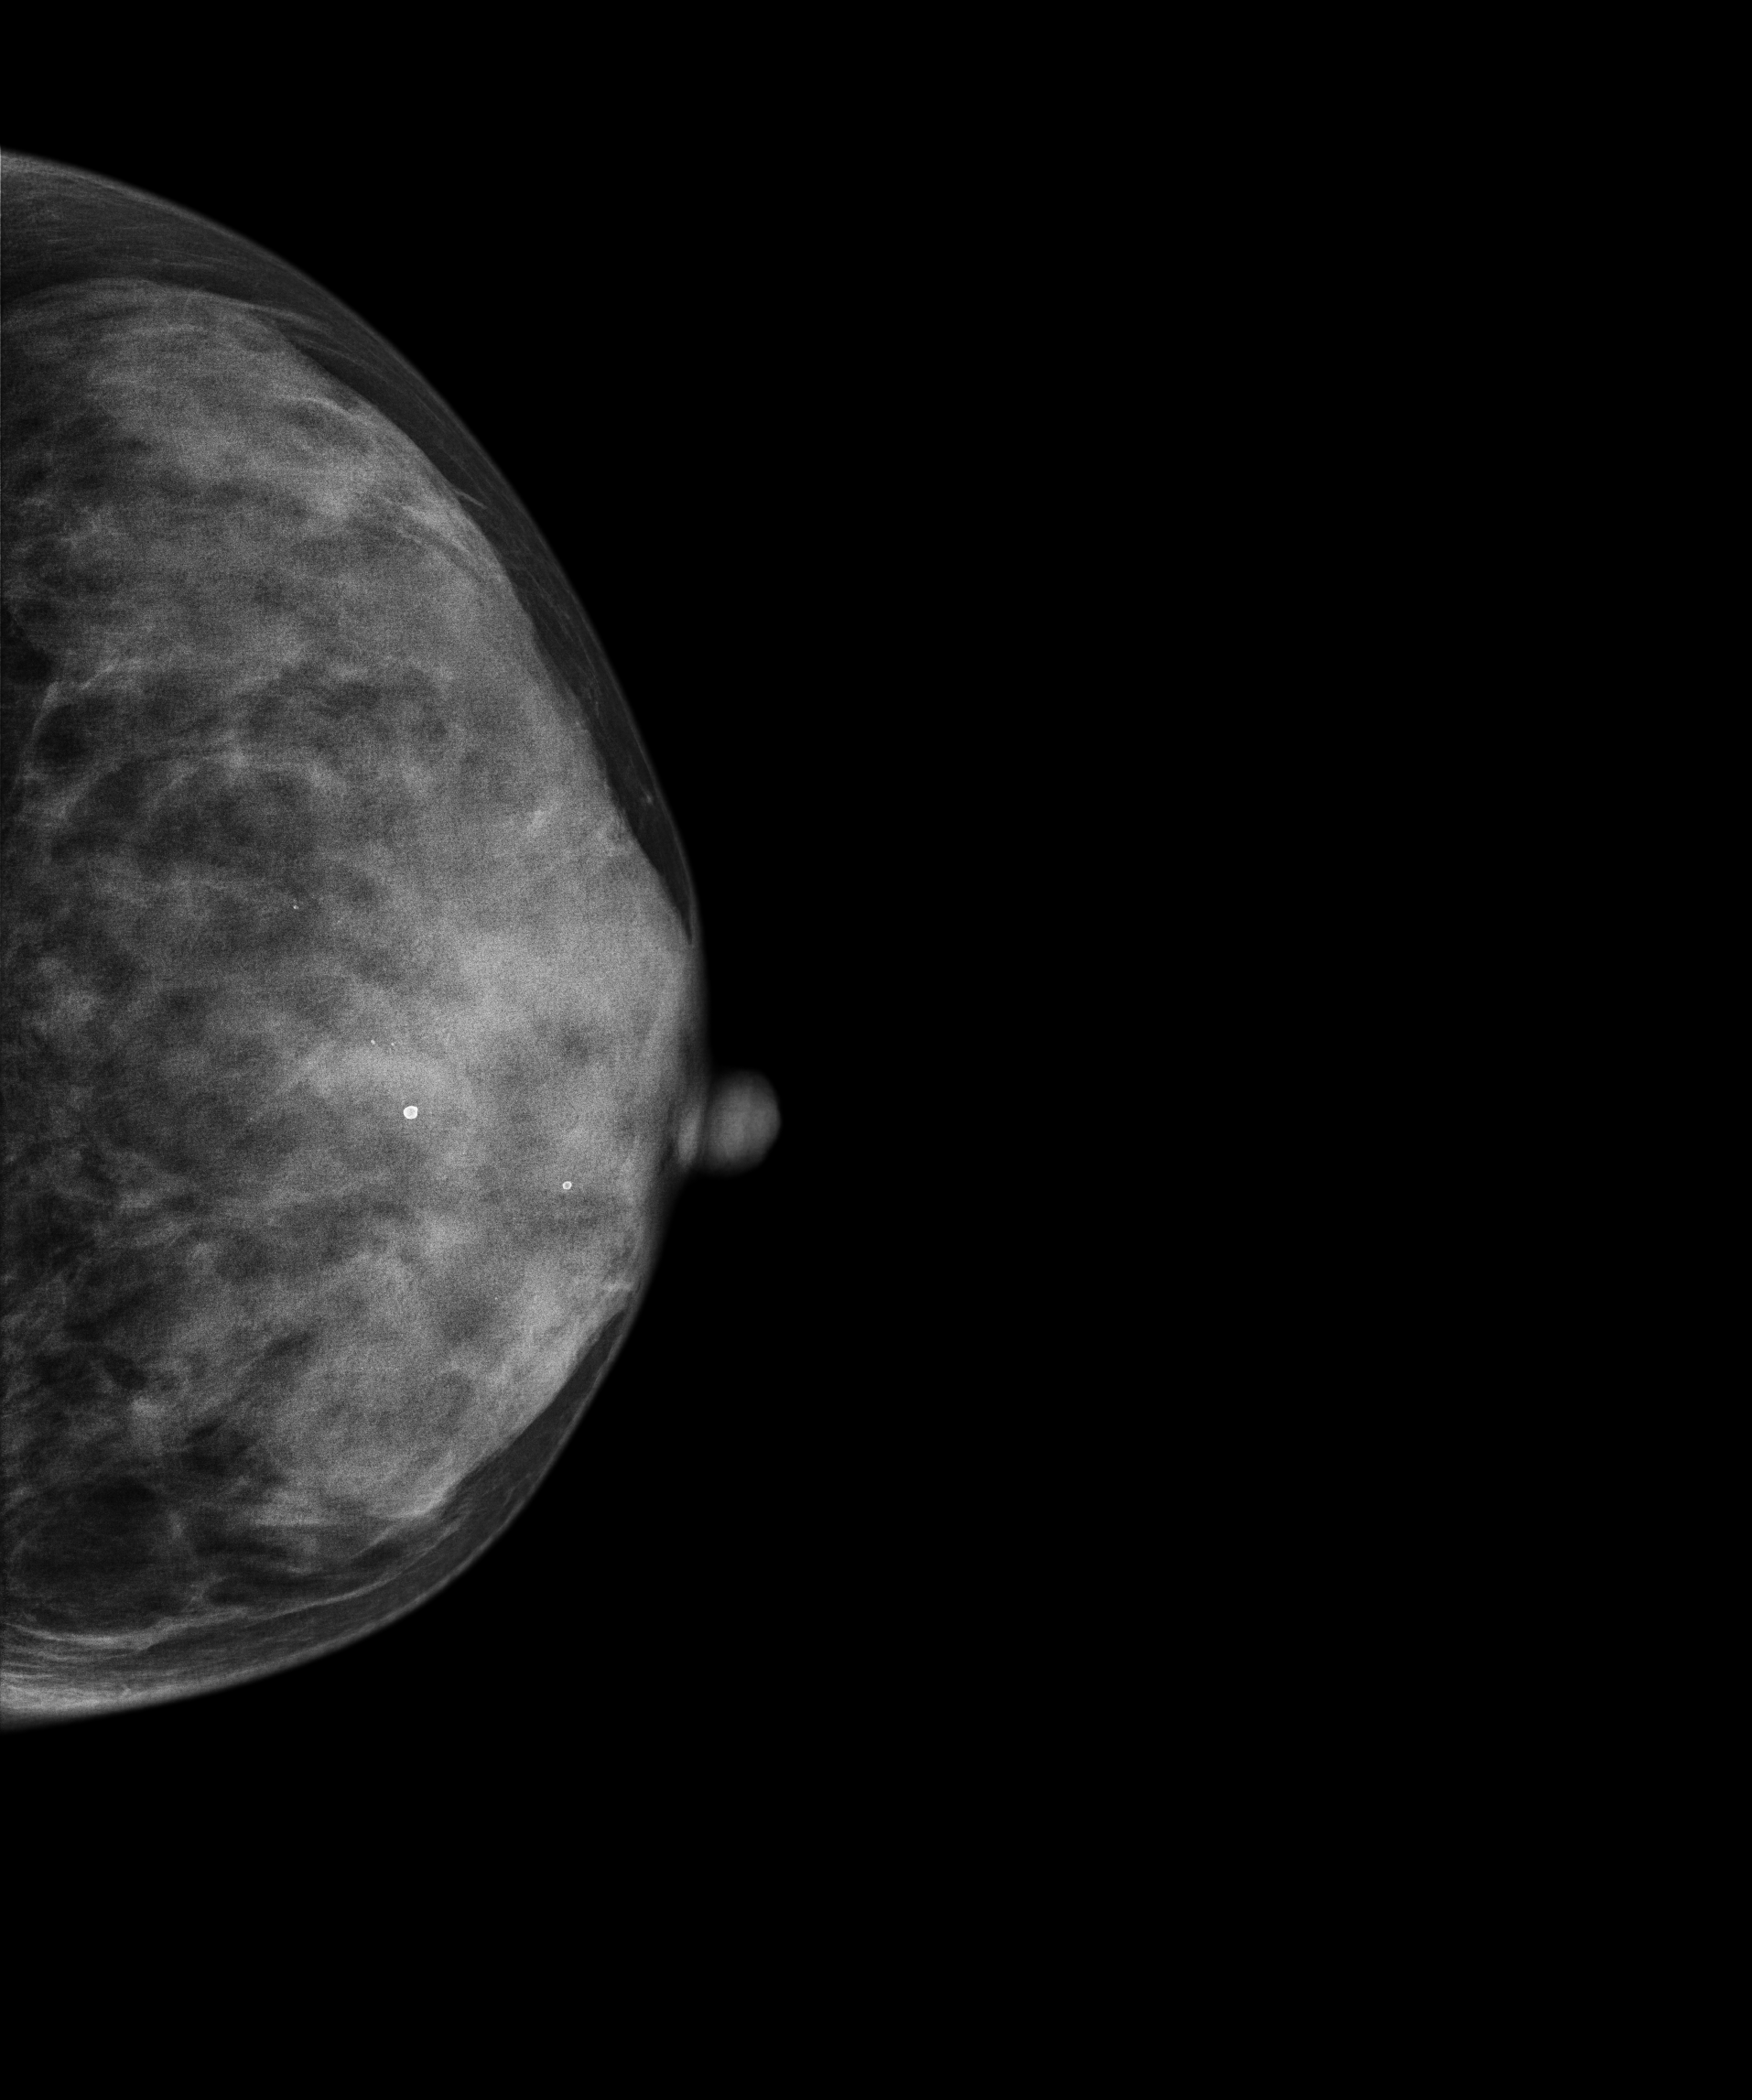
Mammogram — left CC. 33-year-old patient.
This breast has a mass and calcifications, pathology-confirmed malignant.